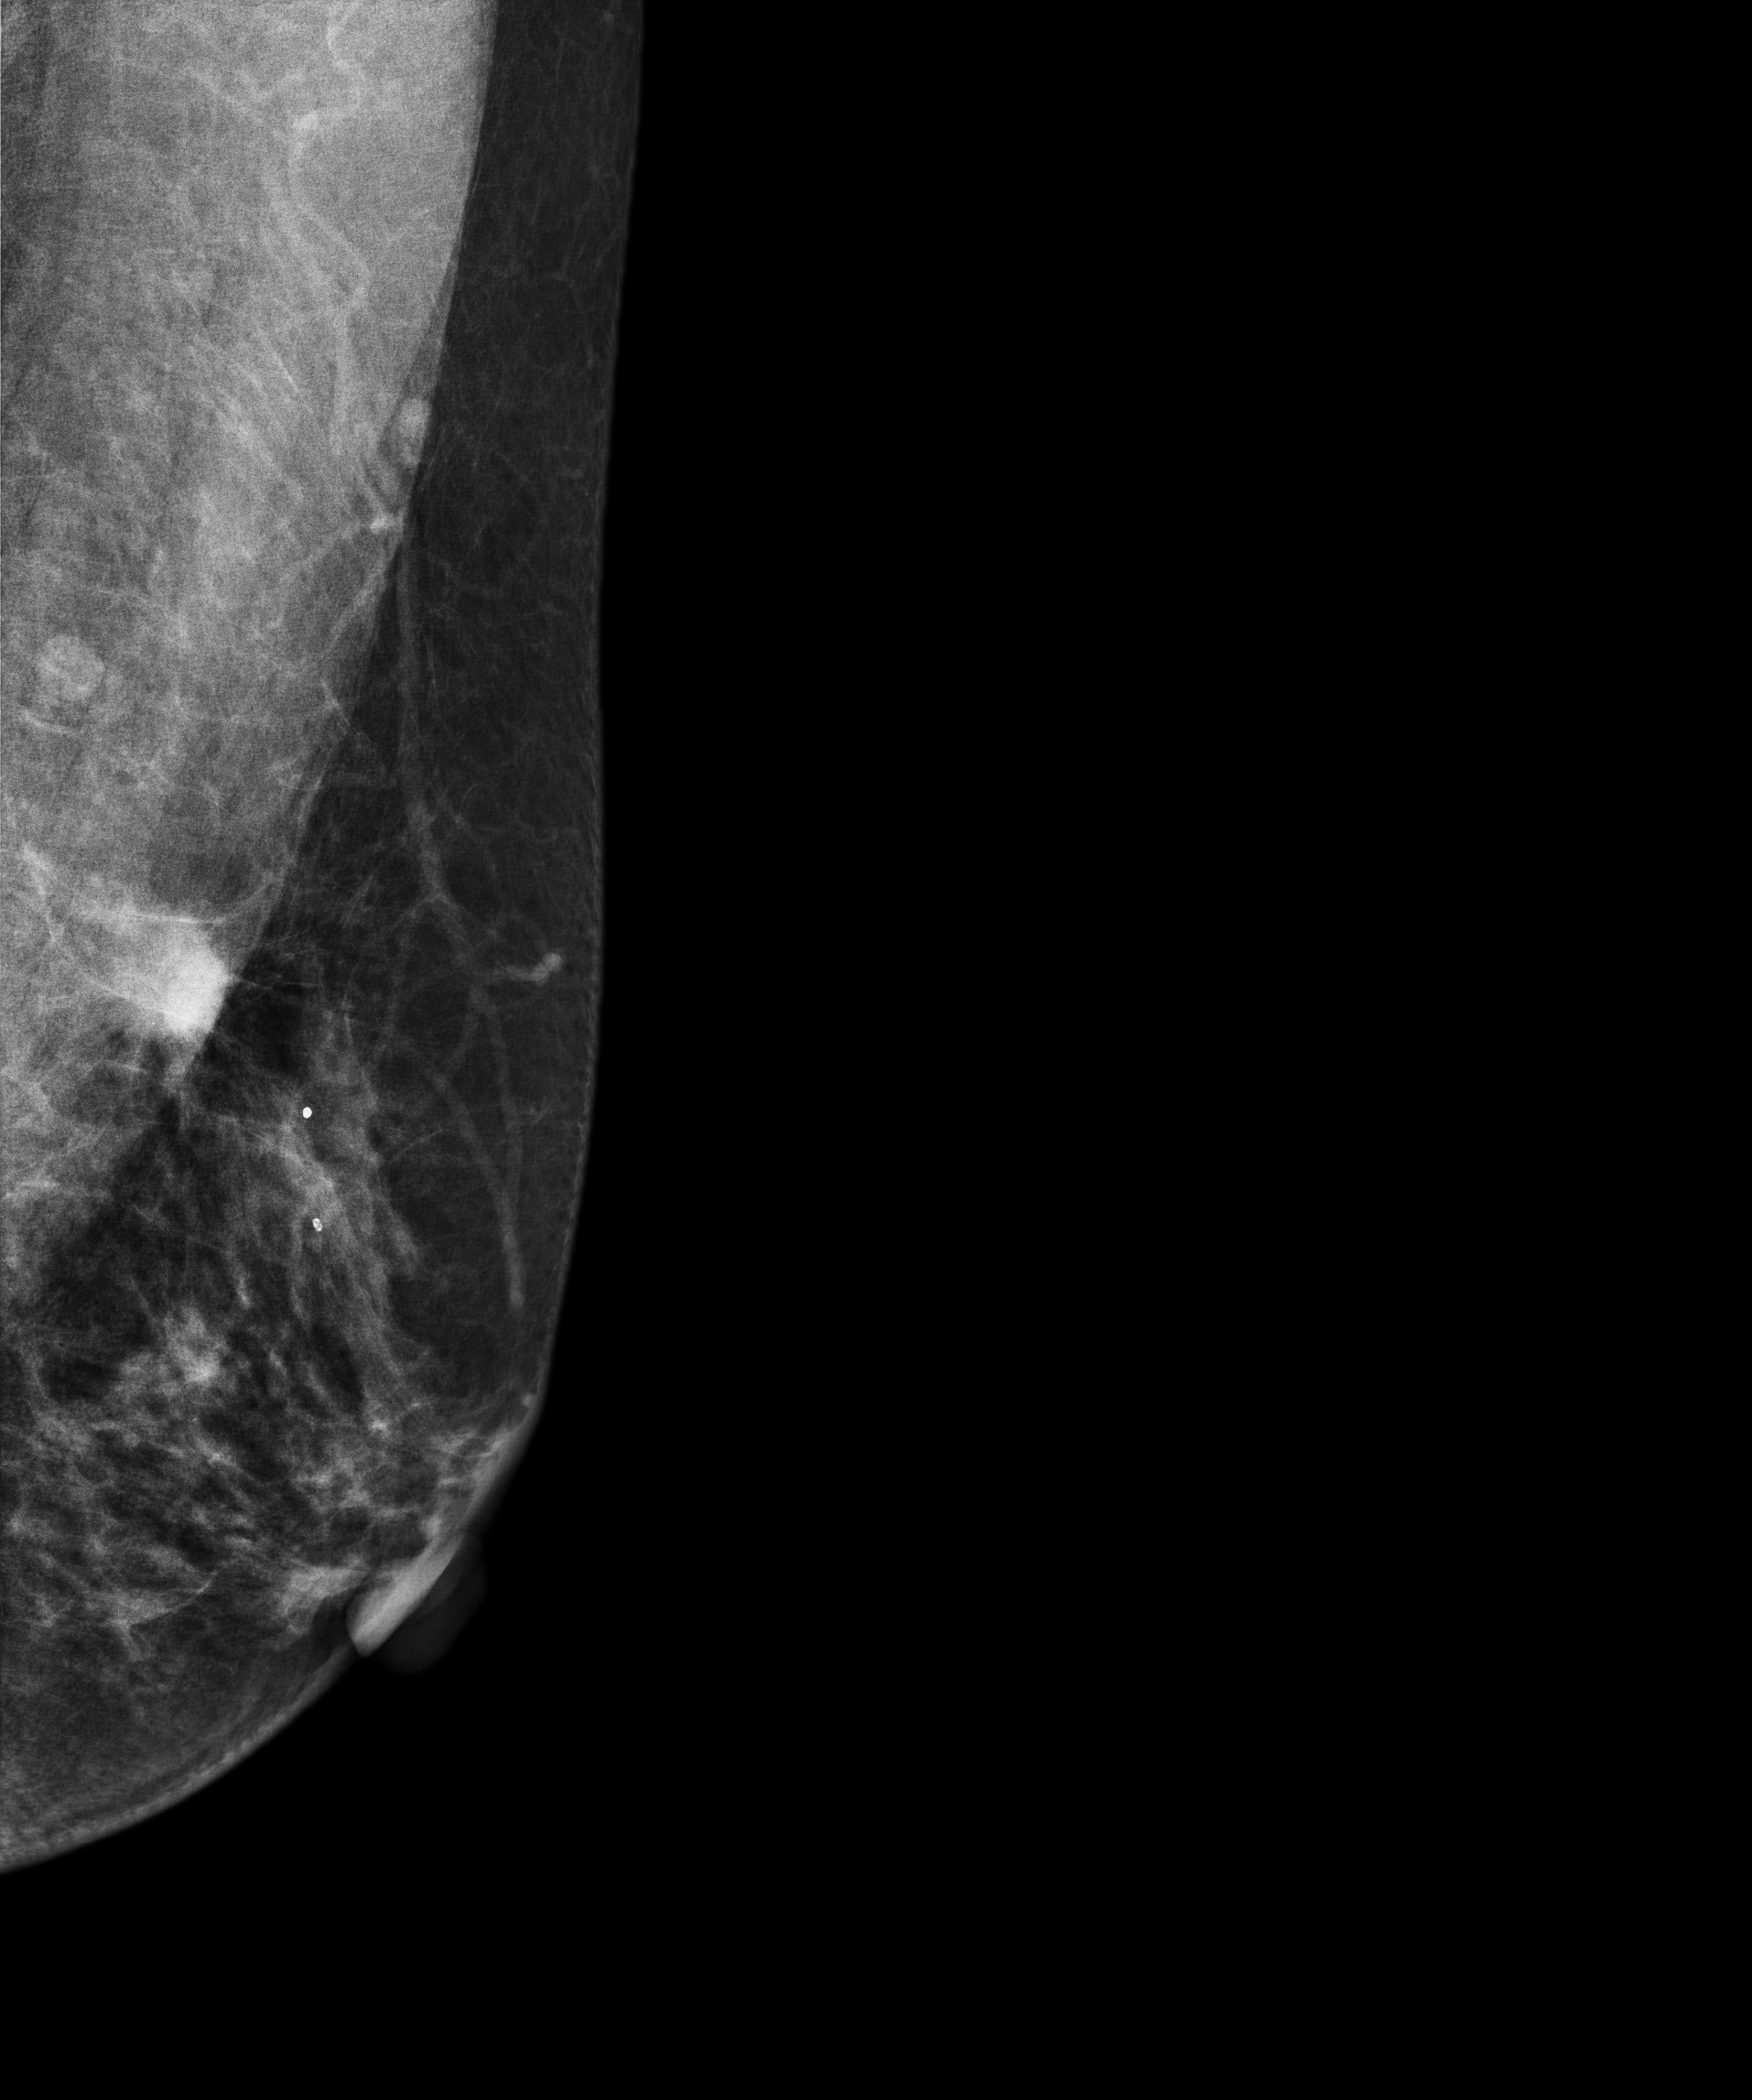
Left-breast mammogram, MLO. Patient age 65.
This breast has a mass, histologically confirmed malignant. Molecular subtype: luminal B.